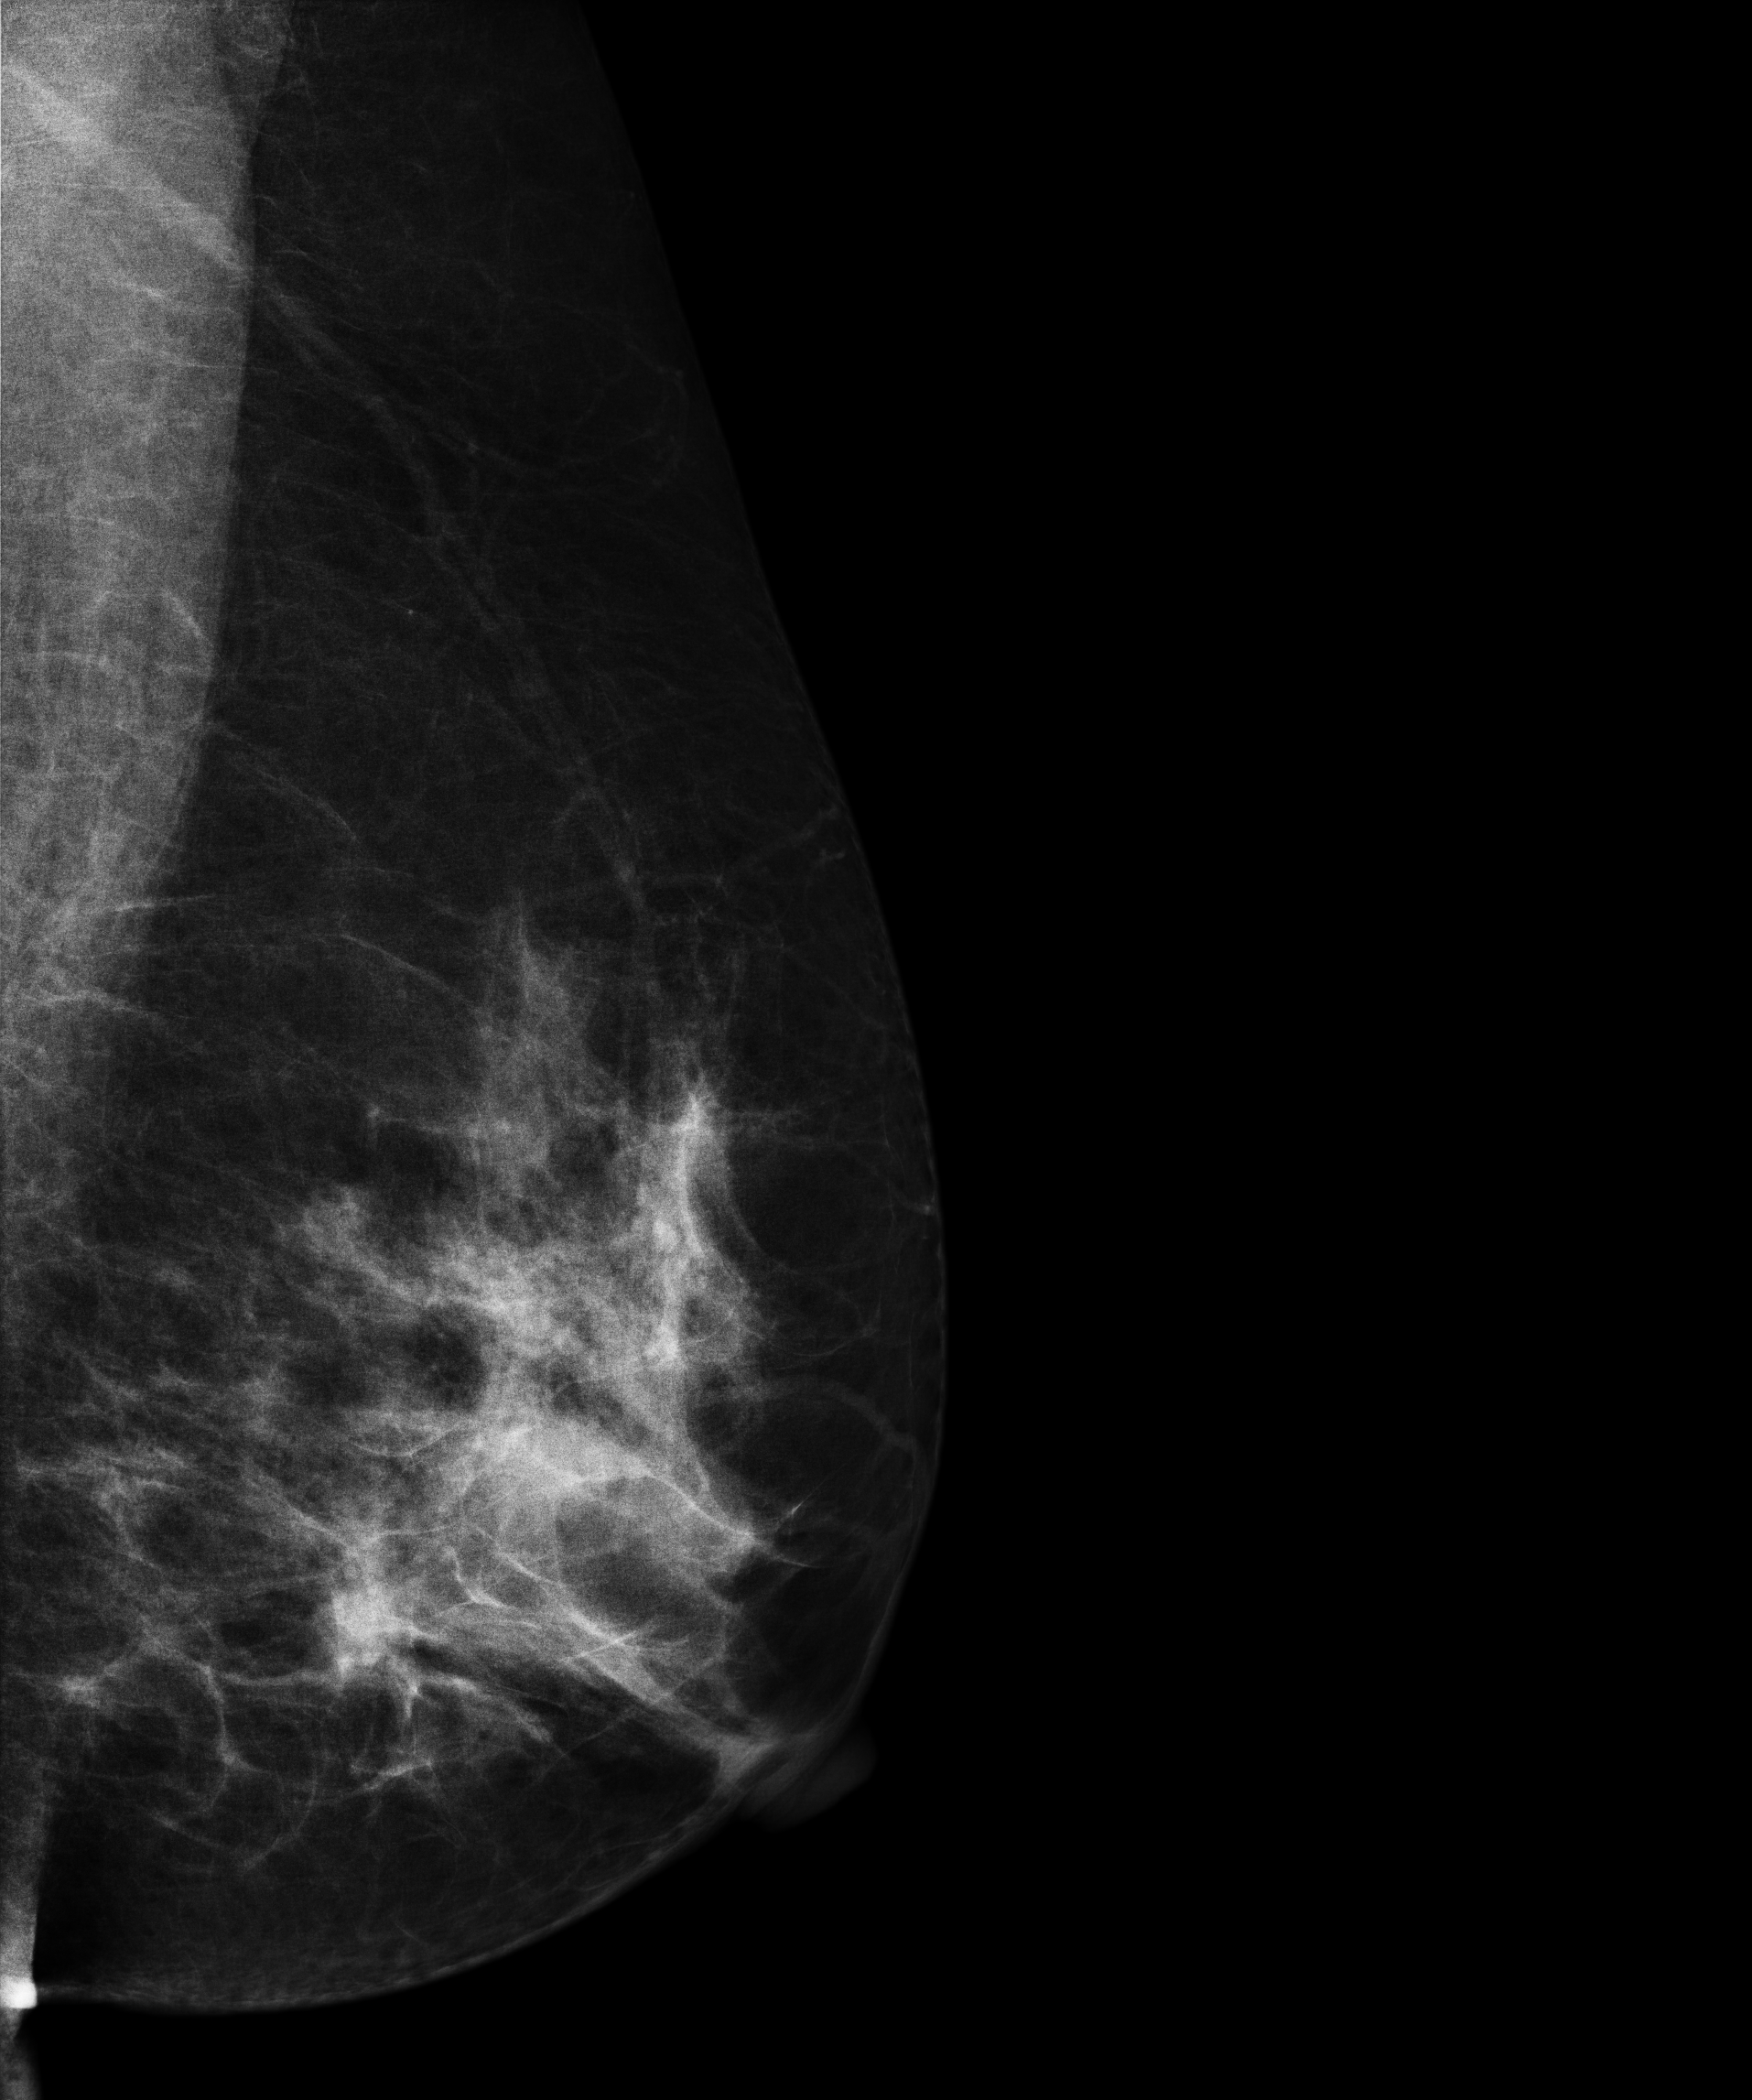
Digital mammography. Left breast, medio-lateral oblique projection. 47-year-old patient.
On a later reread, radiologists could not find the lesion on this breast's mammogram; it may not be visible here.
This breast has a mass, pathology-confirmed benign.